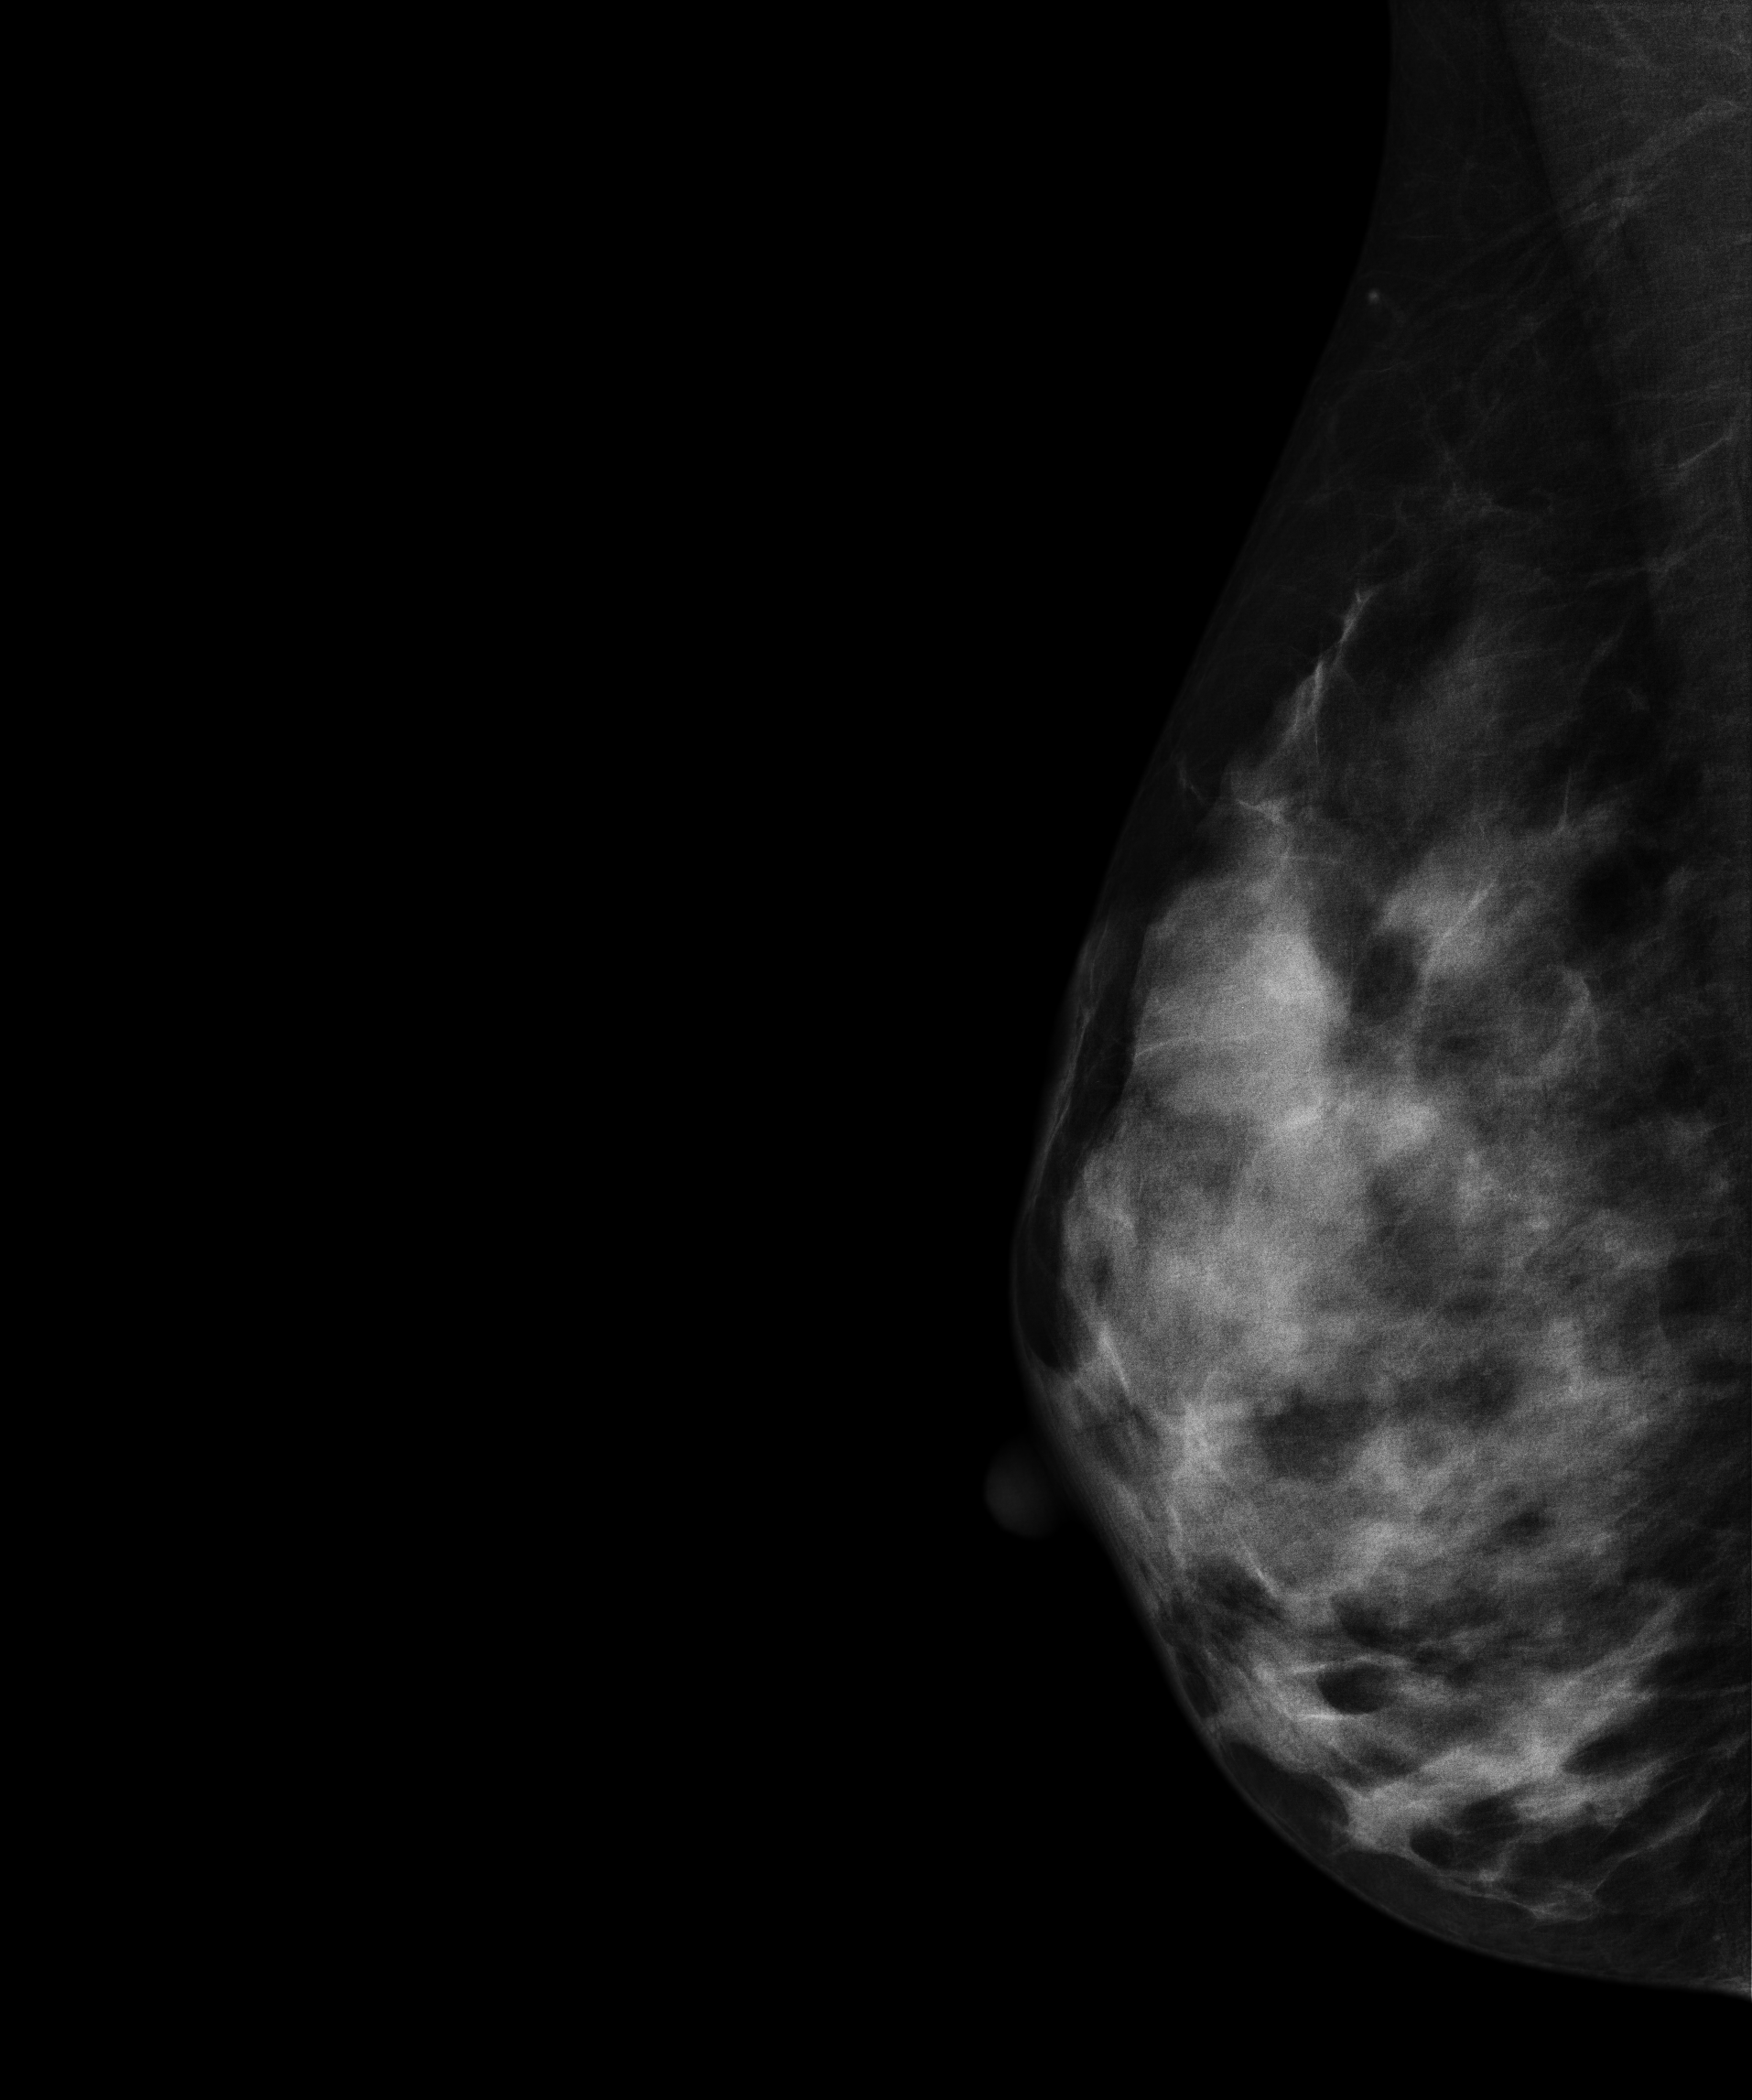
Mammogram — right MLO. 37-year-old patient.
This breast has a mass, biopsy-confirmed benign.